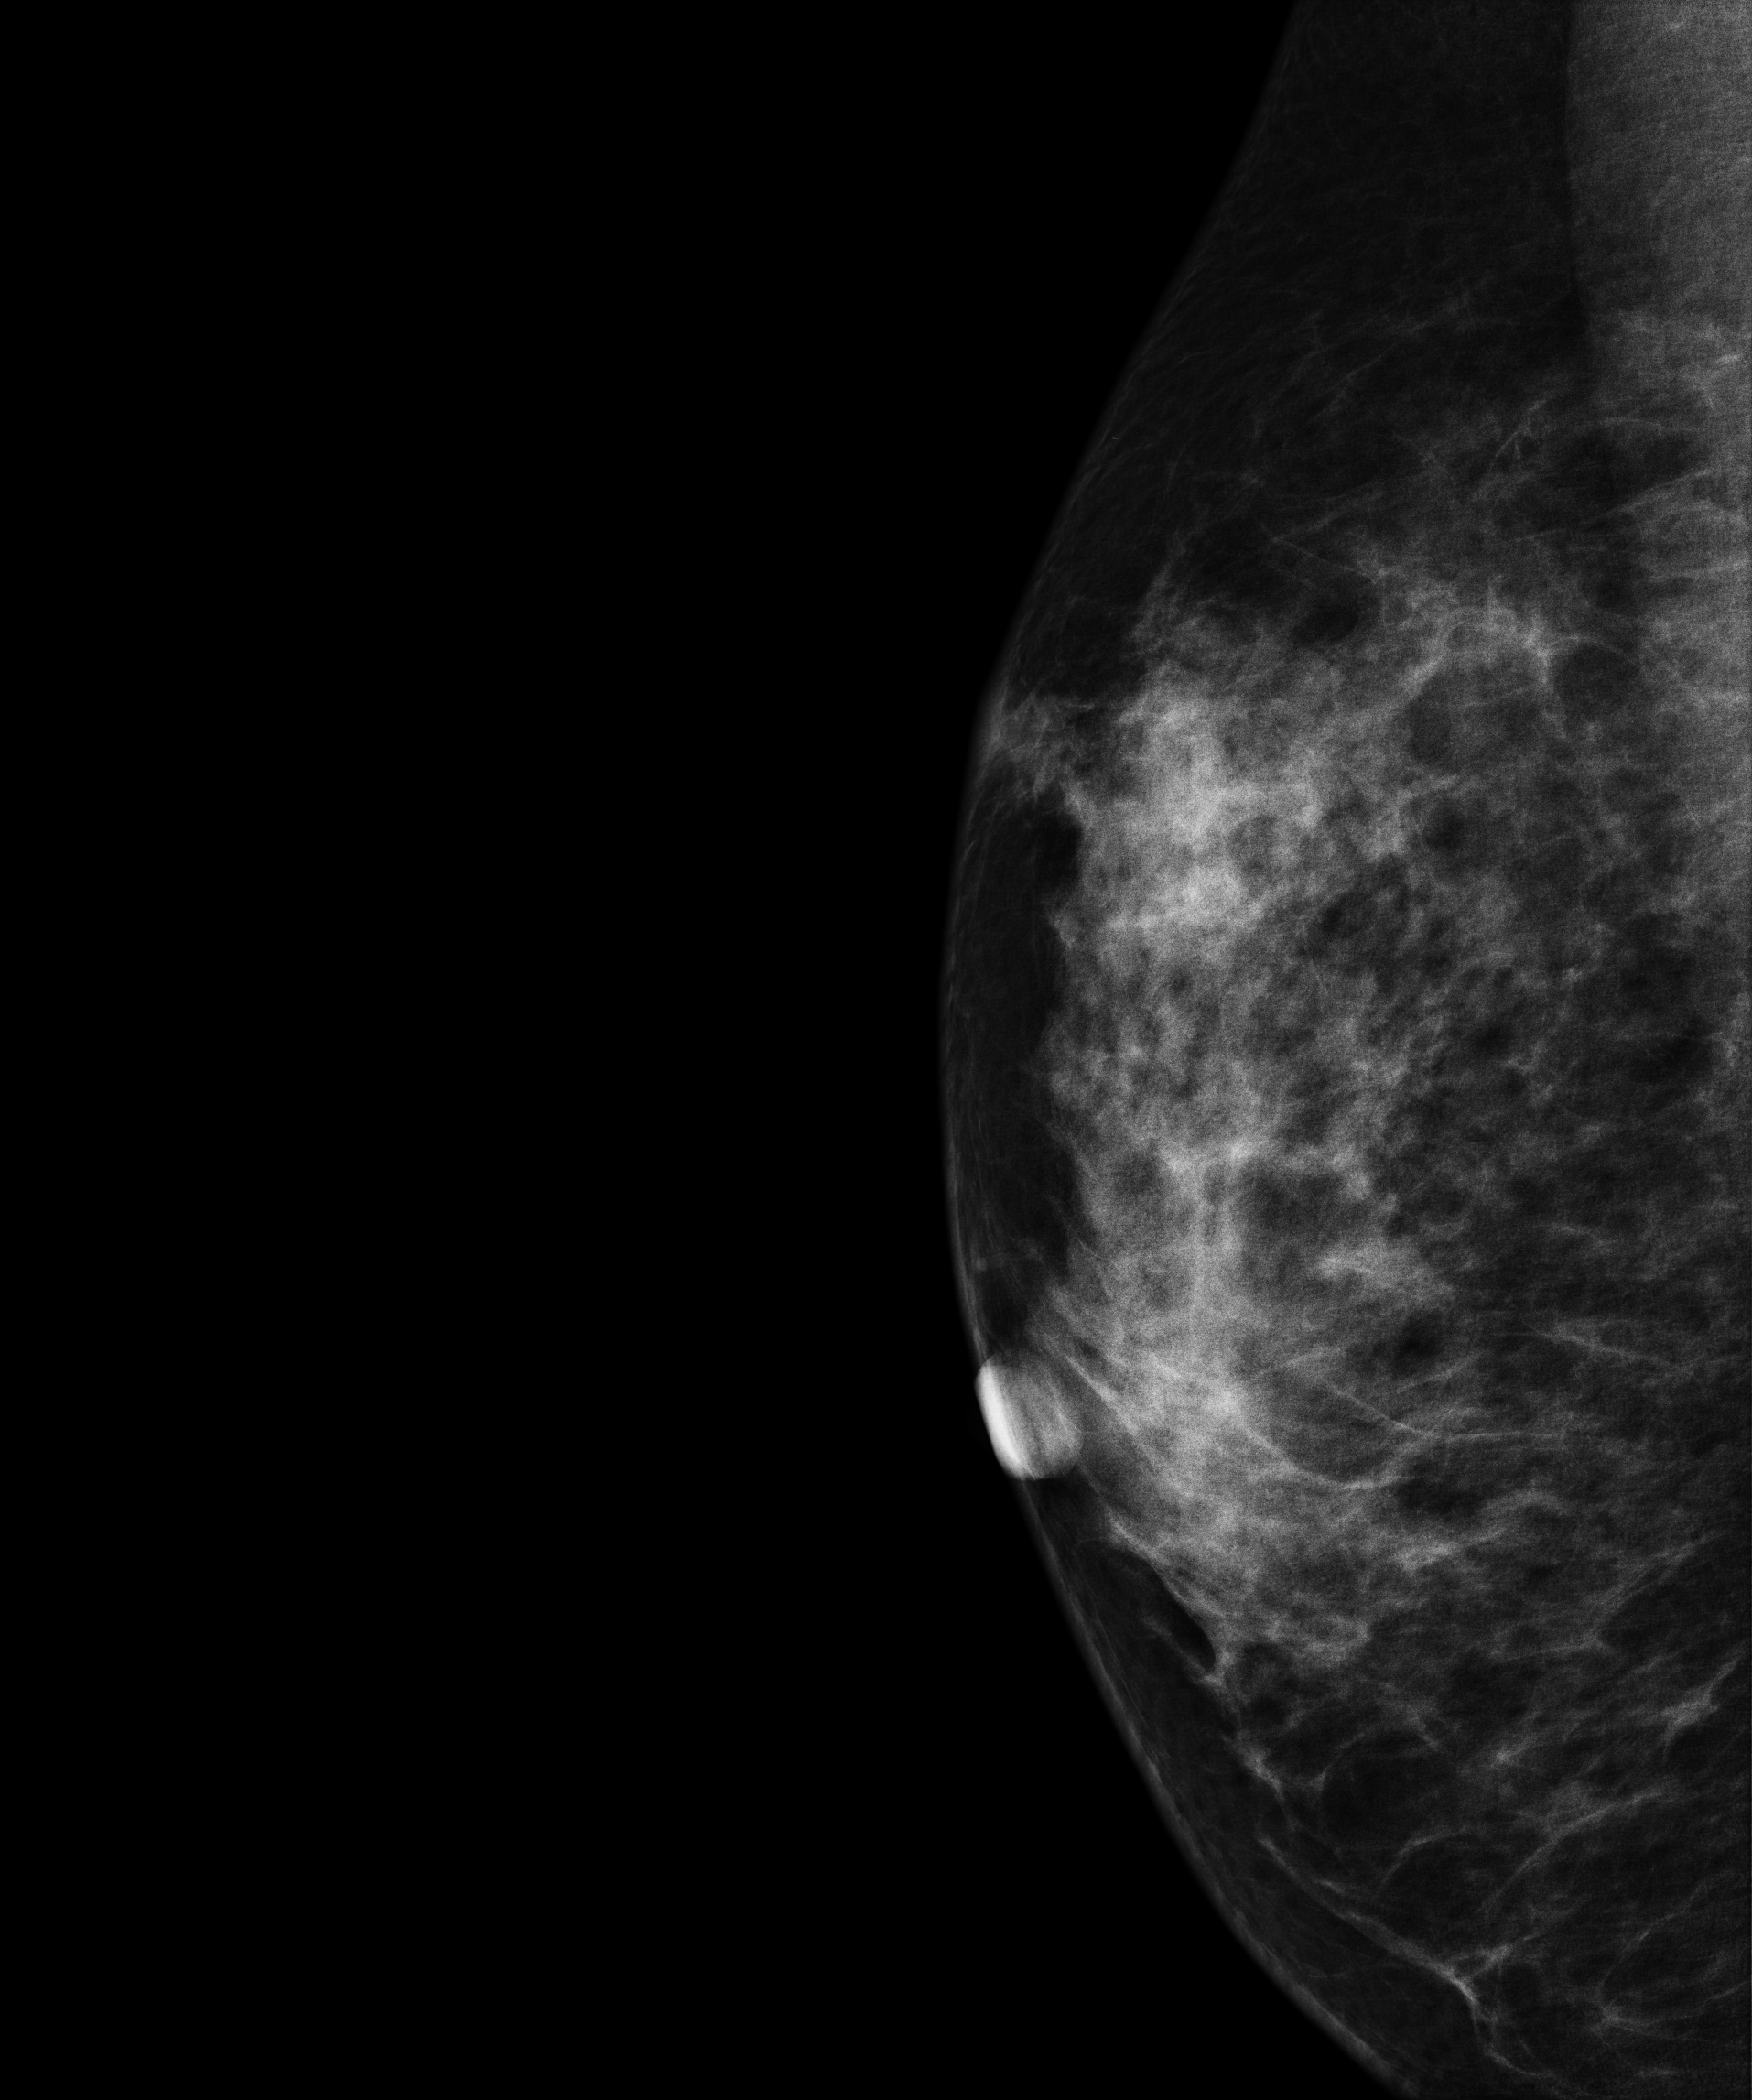
Digital mammography. Right breast, medio-lateral oblique projection. 29-year-old patient.
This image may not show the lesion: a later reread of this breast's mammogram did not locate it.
This breast has a mass, biopsy-confirmed malignant. Molecular subtype: luminal B.